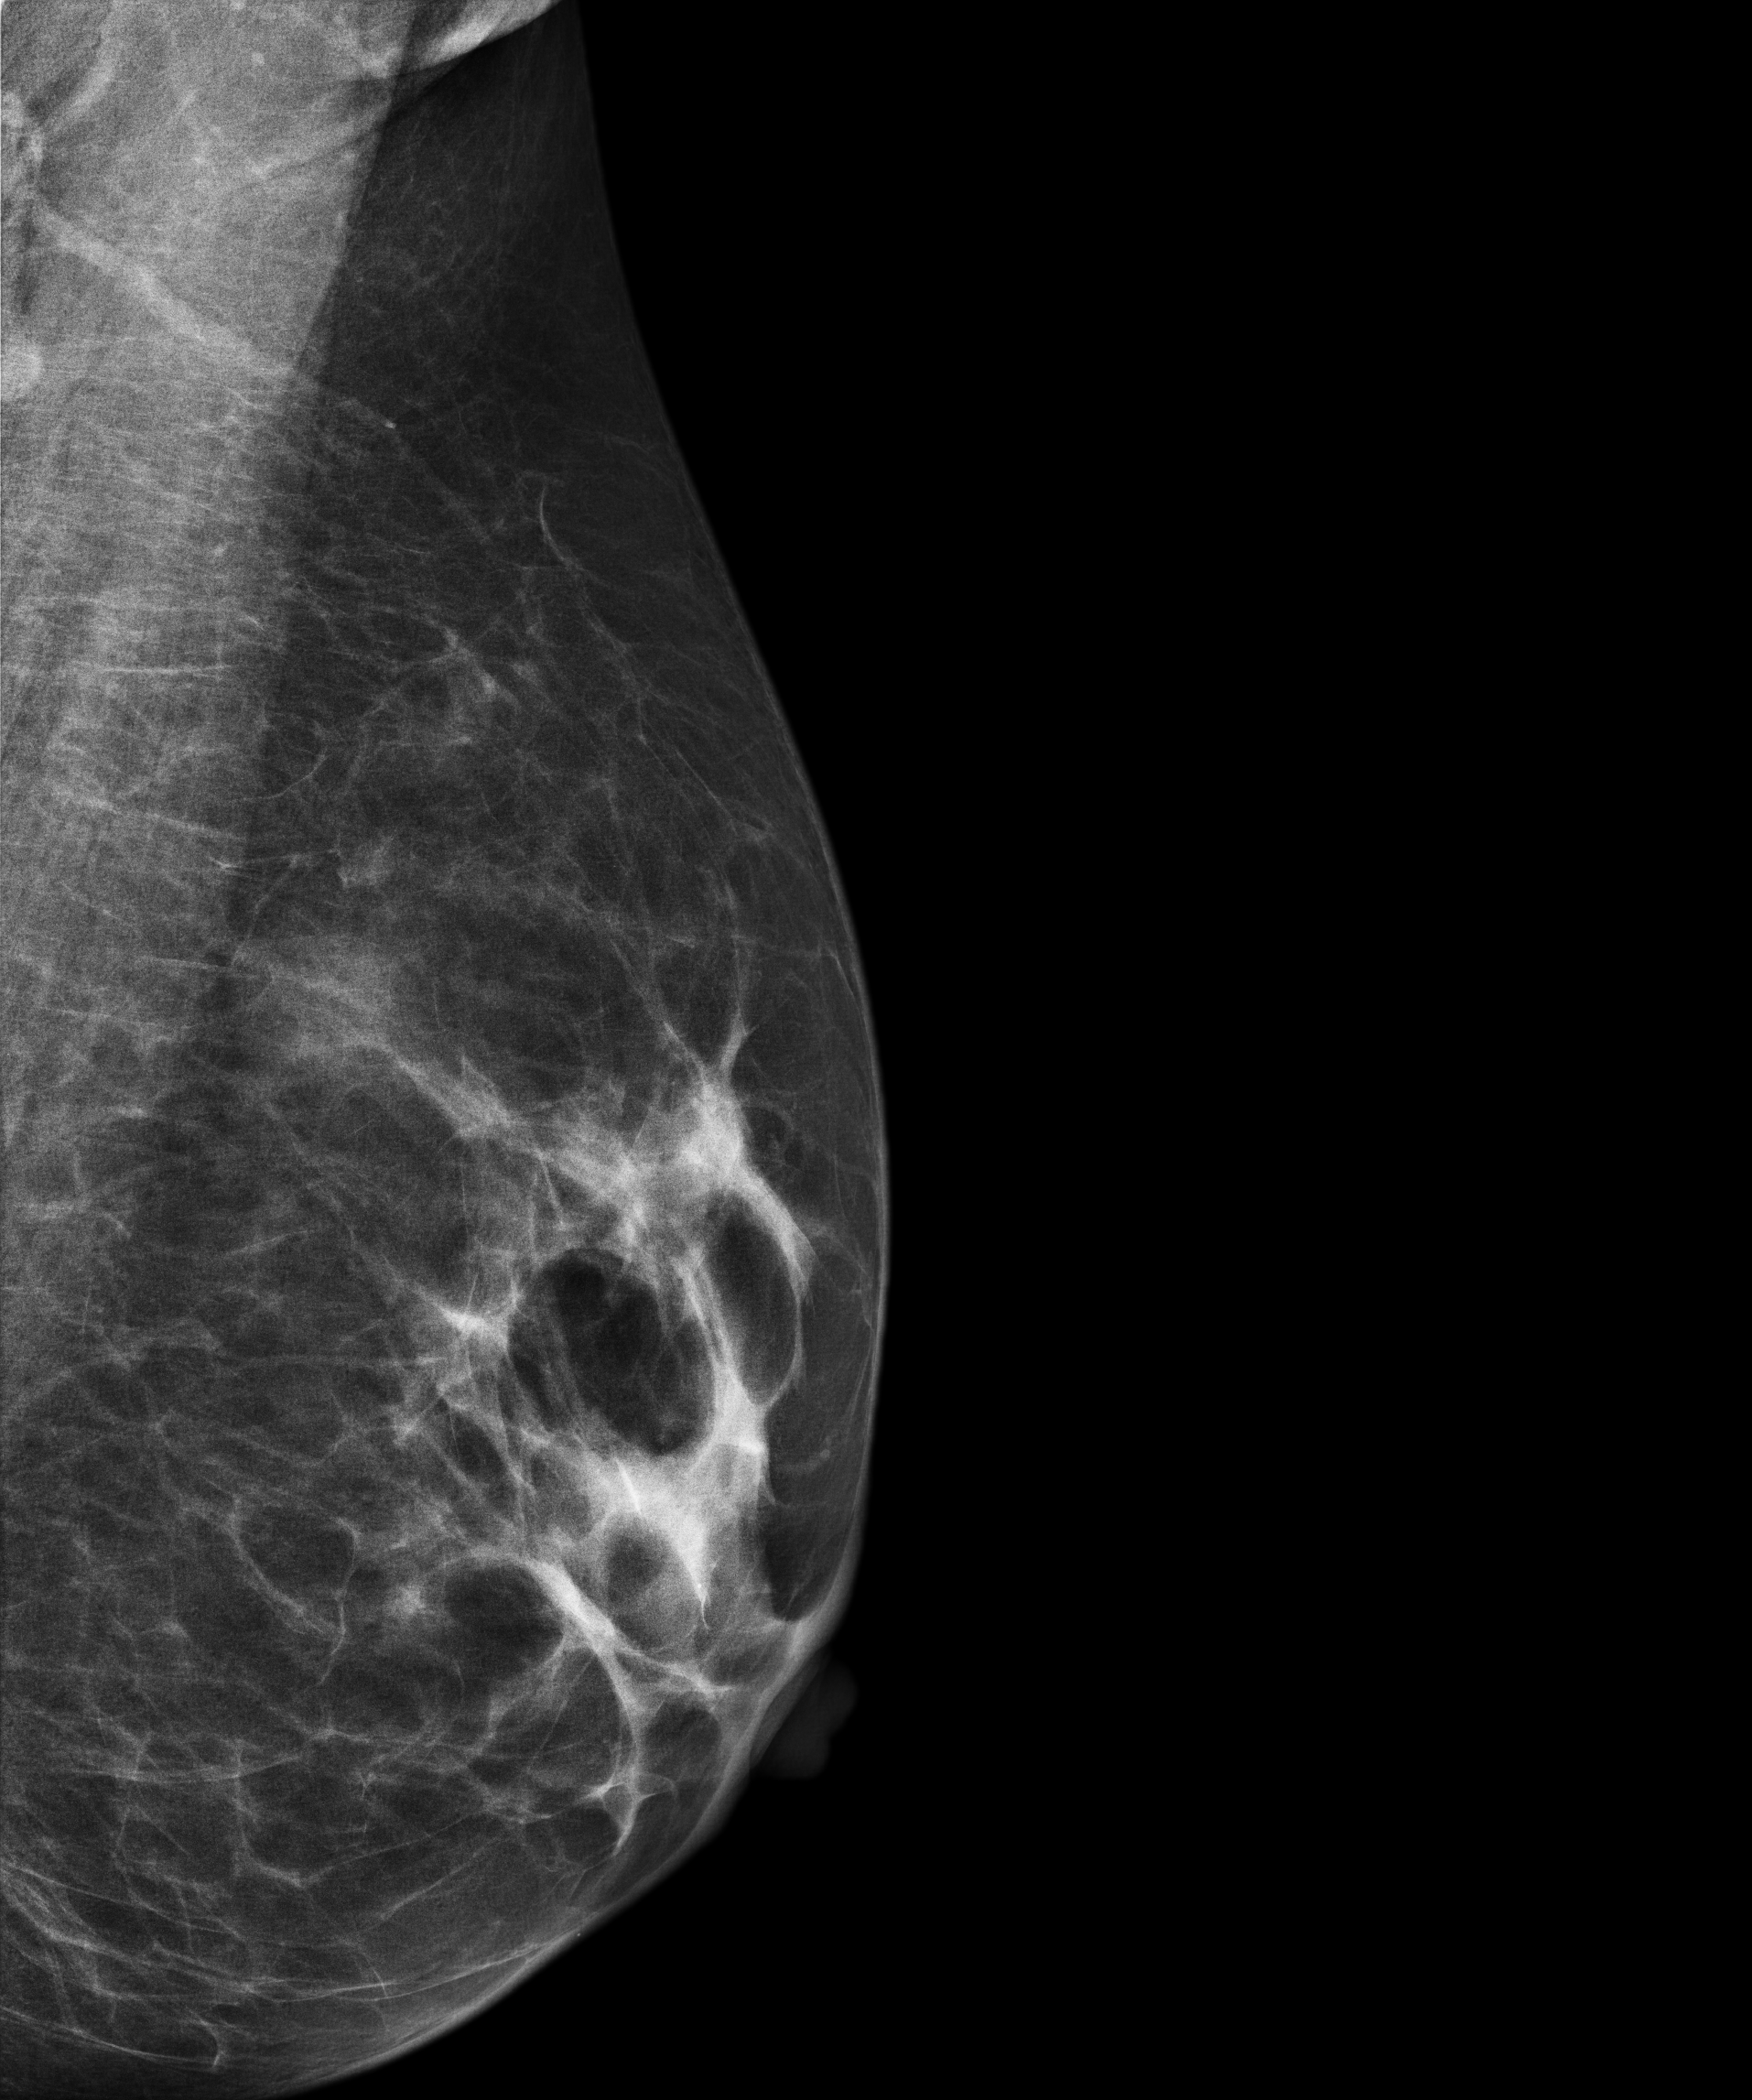
Mammogram, left breast, medio-lateral oblique view. Patient age 60.
Contralateral breast — no documented abnormality on this side.